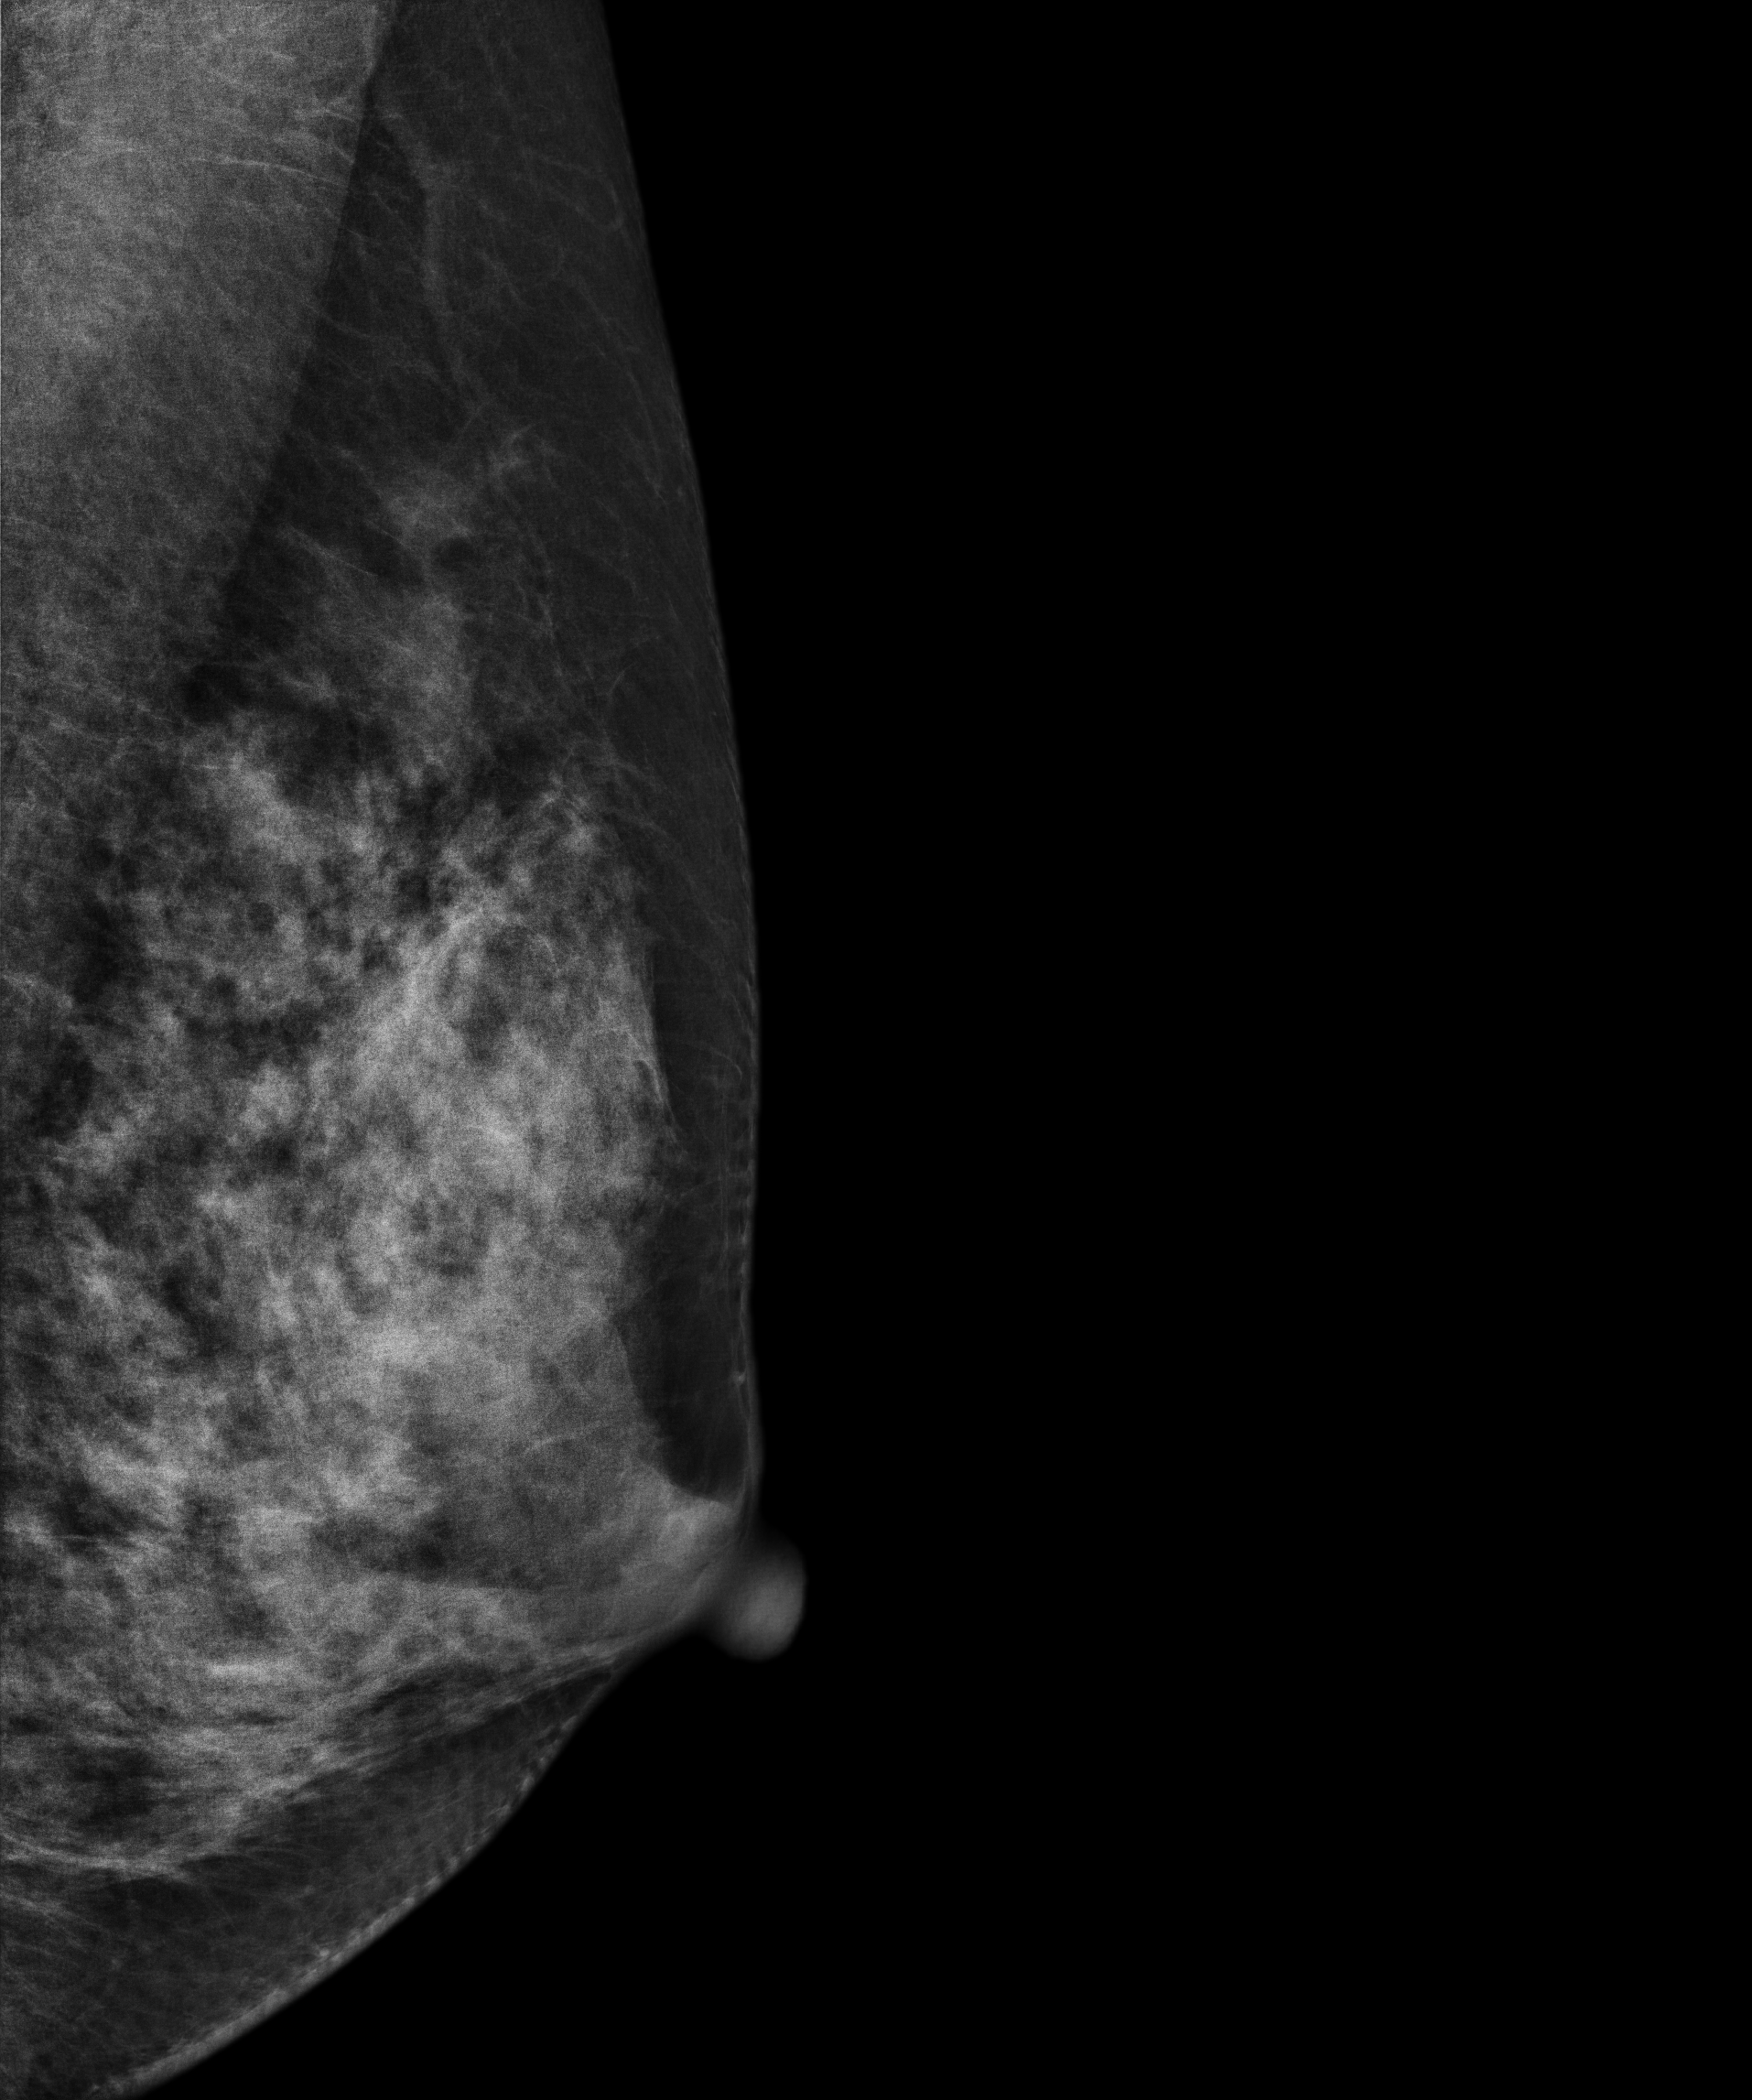
Left-breast mammogram, MLO. 46 y/o patient.
Contralateral breast — no documented abnormality on this side.